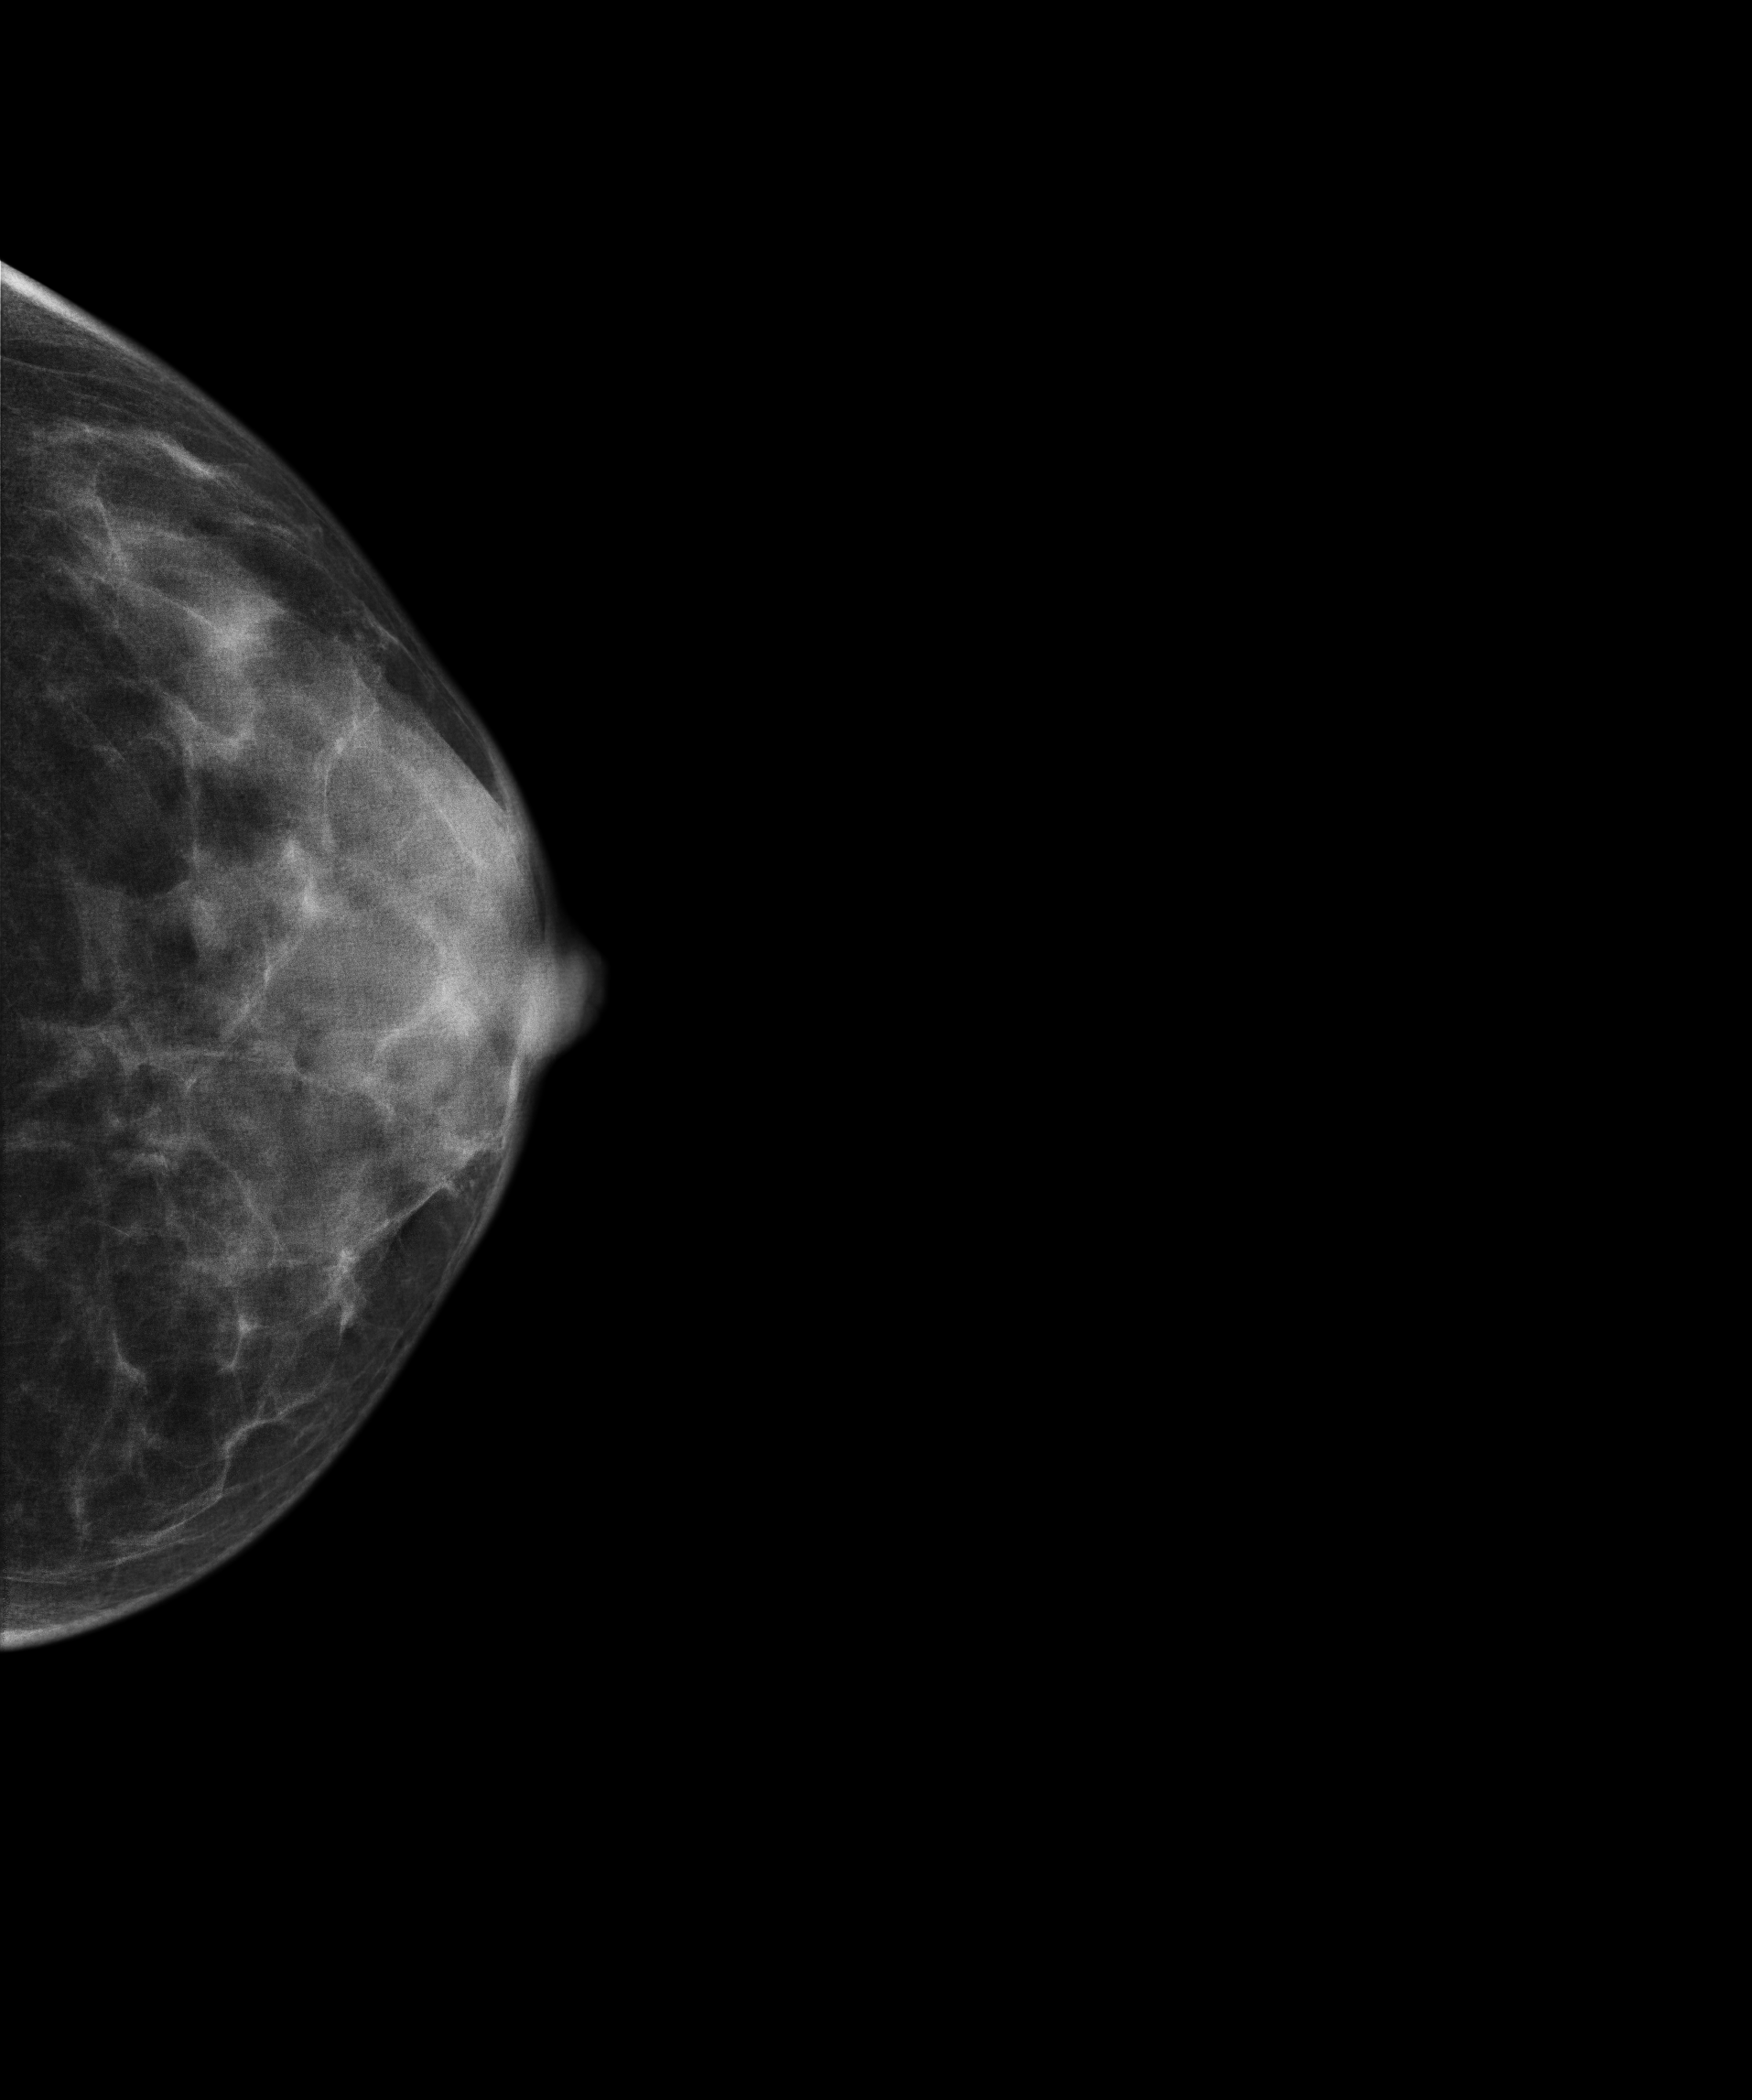
Mammogram, left breast, CC view. 35 y/o patient.
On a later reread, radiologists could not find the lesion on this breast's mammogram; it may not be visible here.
This breast has a mass, histologically confirmed benign.